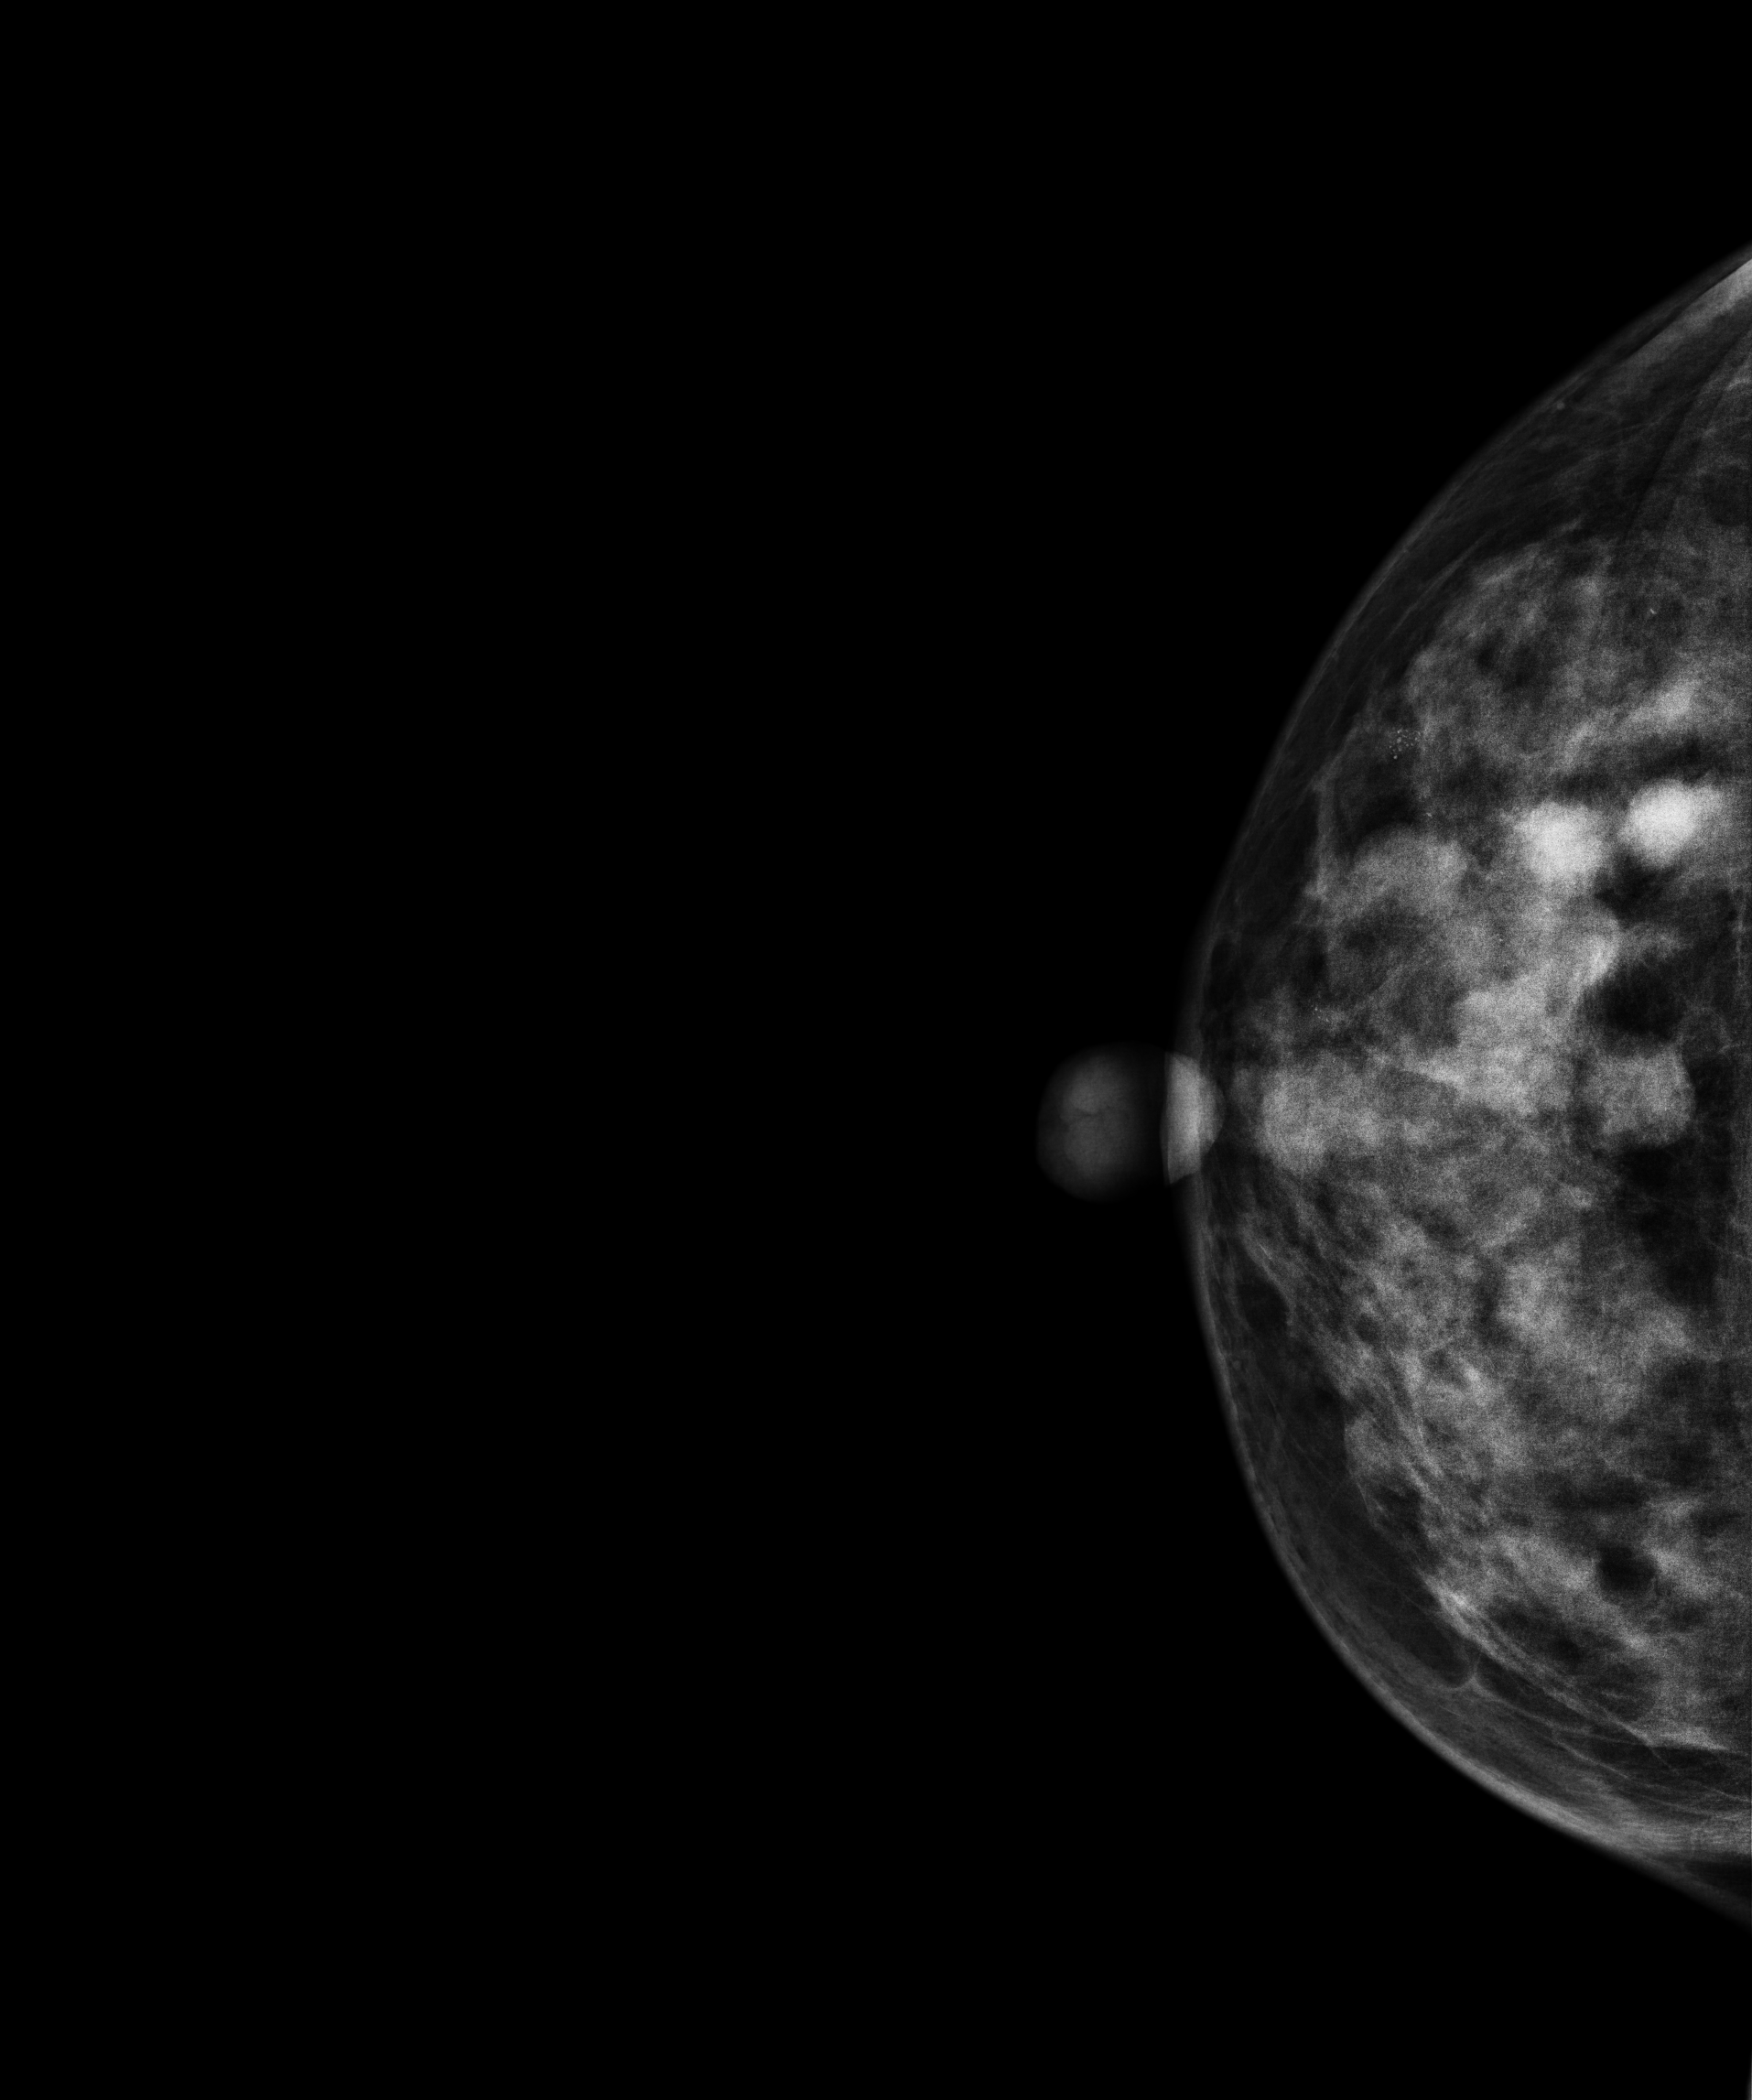
Digital mammography. Right breast, CC projection. 47 y/o patient.
This breast has a mass and calcifications, biopsy-confirmed malignant. Molecular subtype: luminal B.